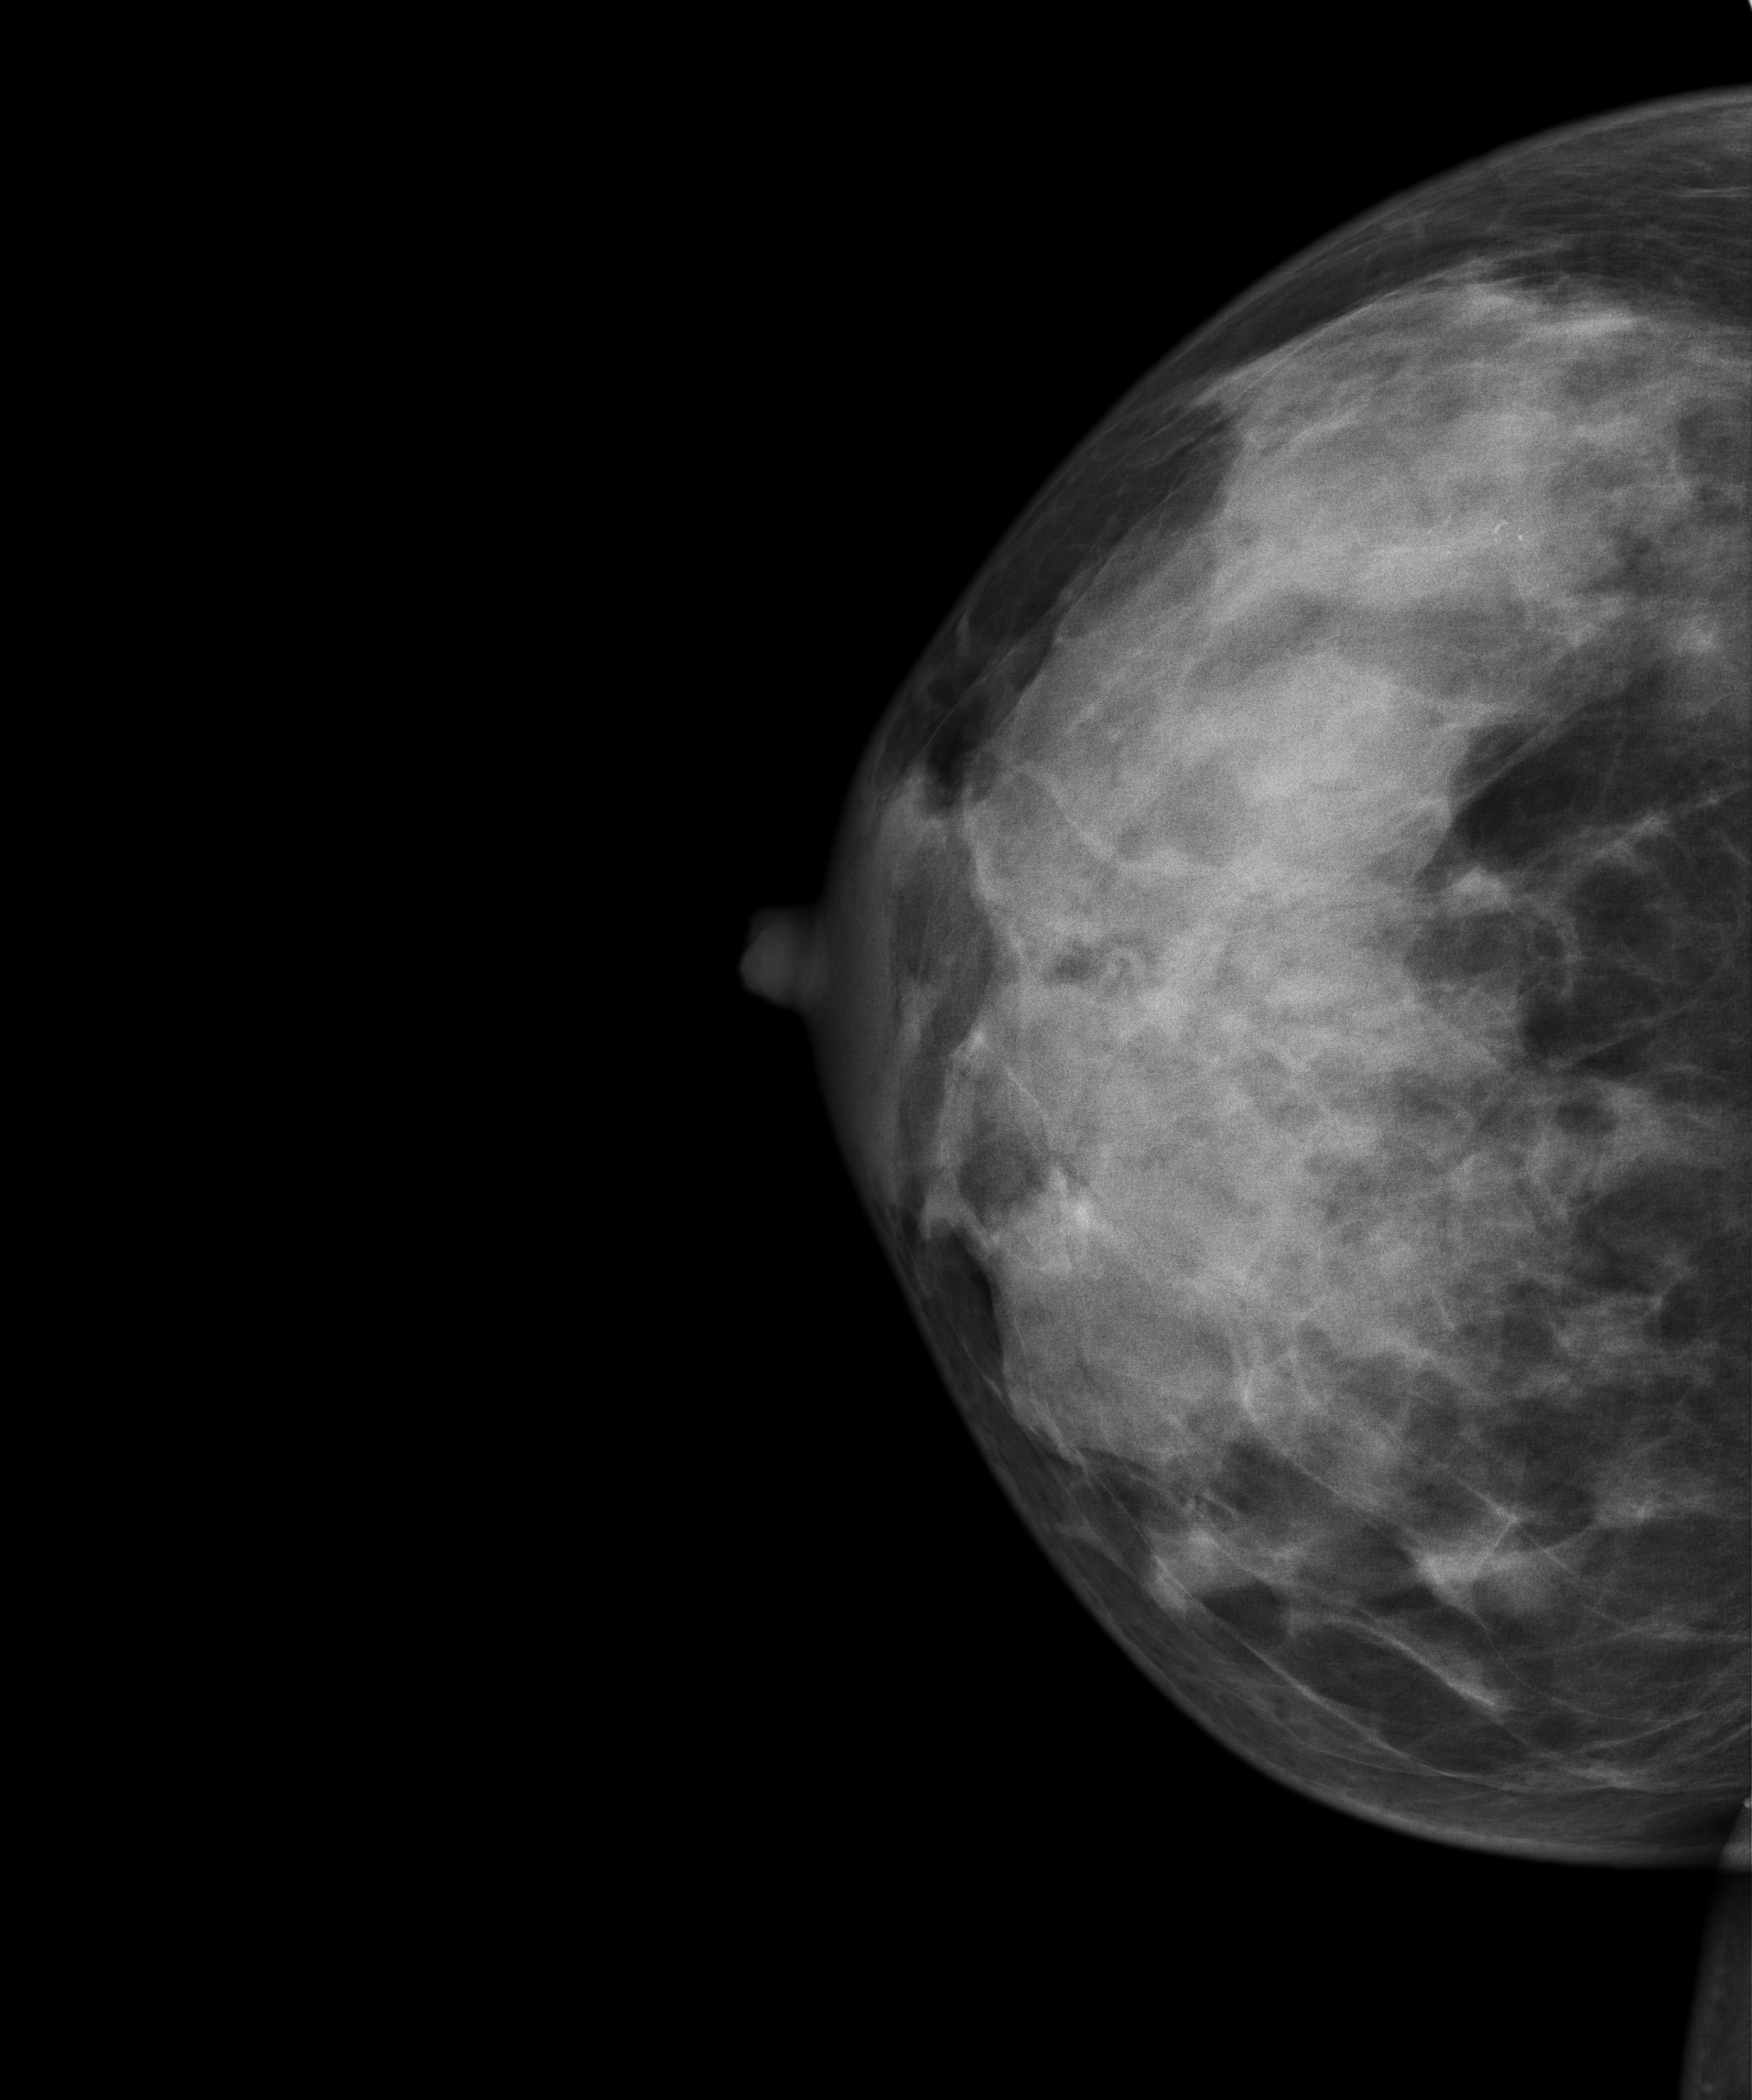
Right-breast mammogram, CC. 50 y/o patient.
This breast has a mass, pathology-confirmed malignant.